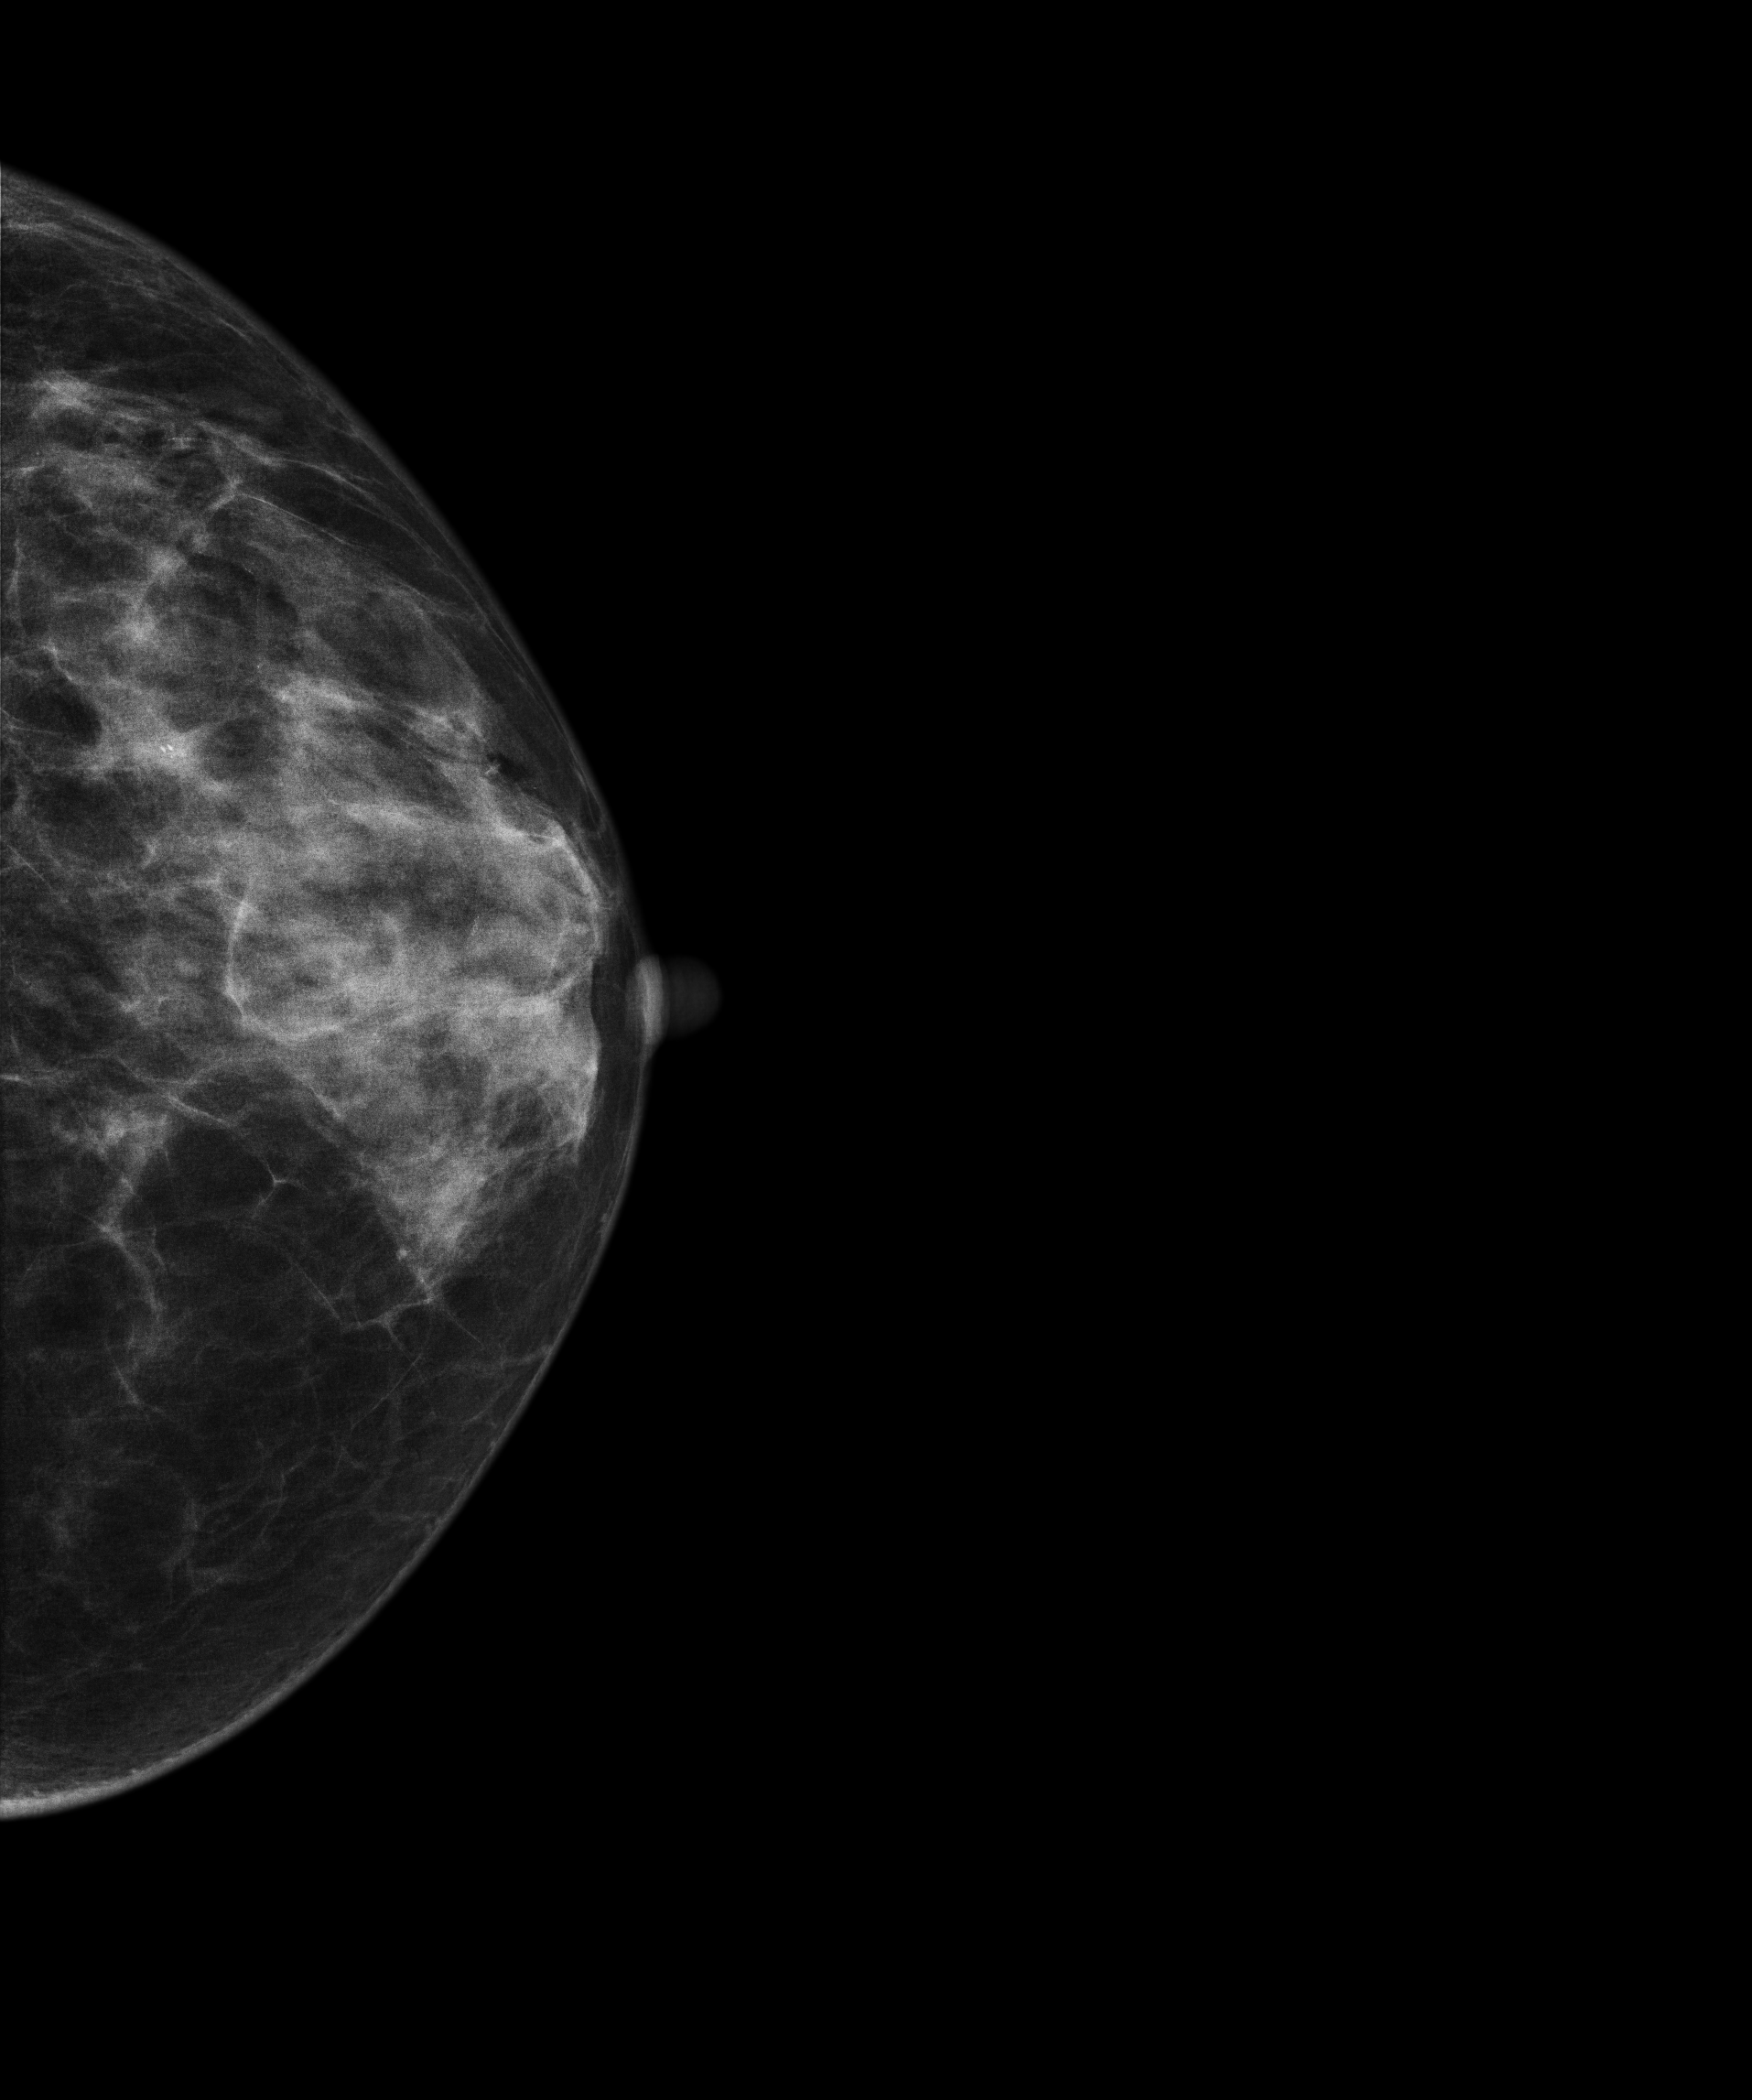
Left-breast mammogram, CC. Patient age 58.
This breast has a mass and calcifications, histologically confirmed malignant.